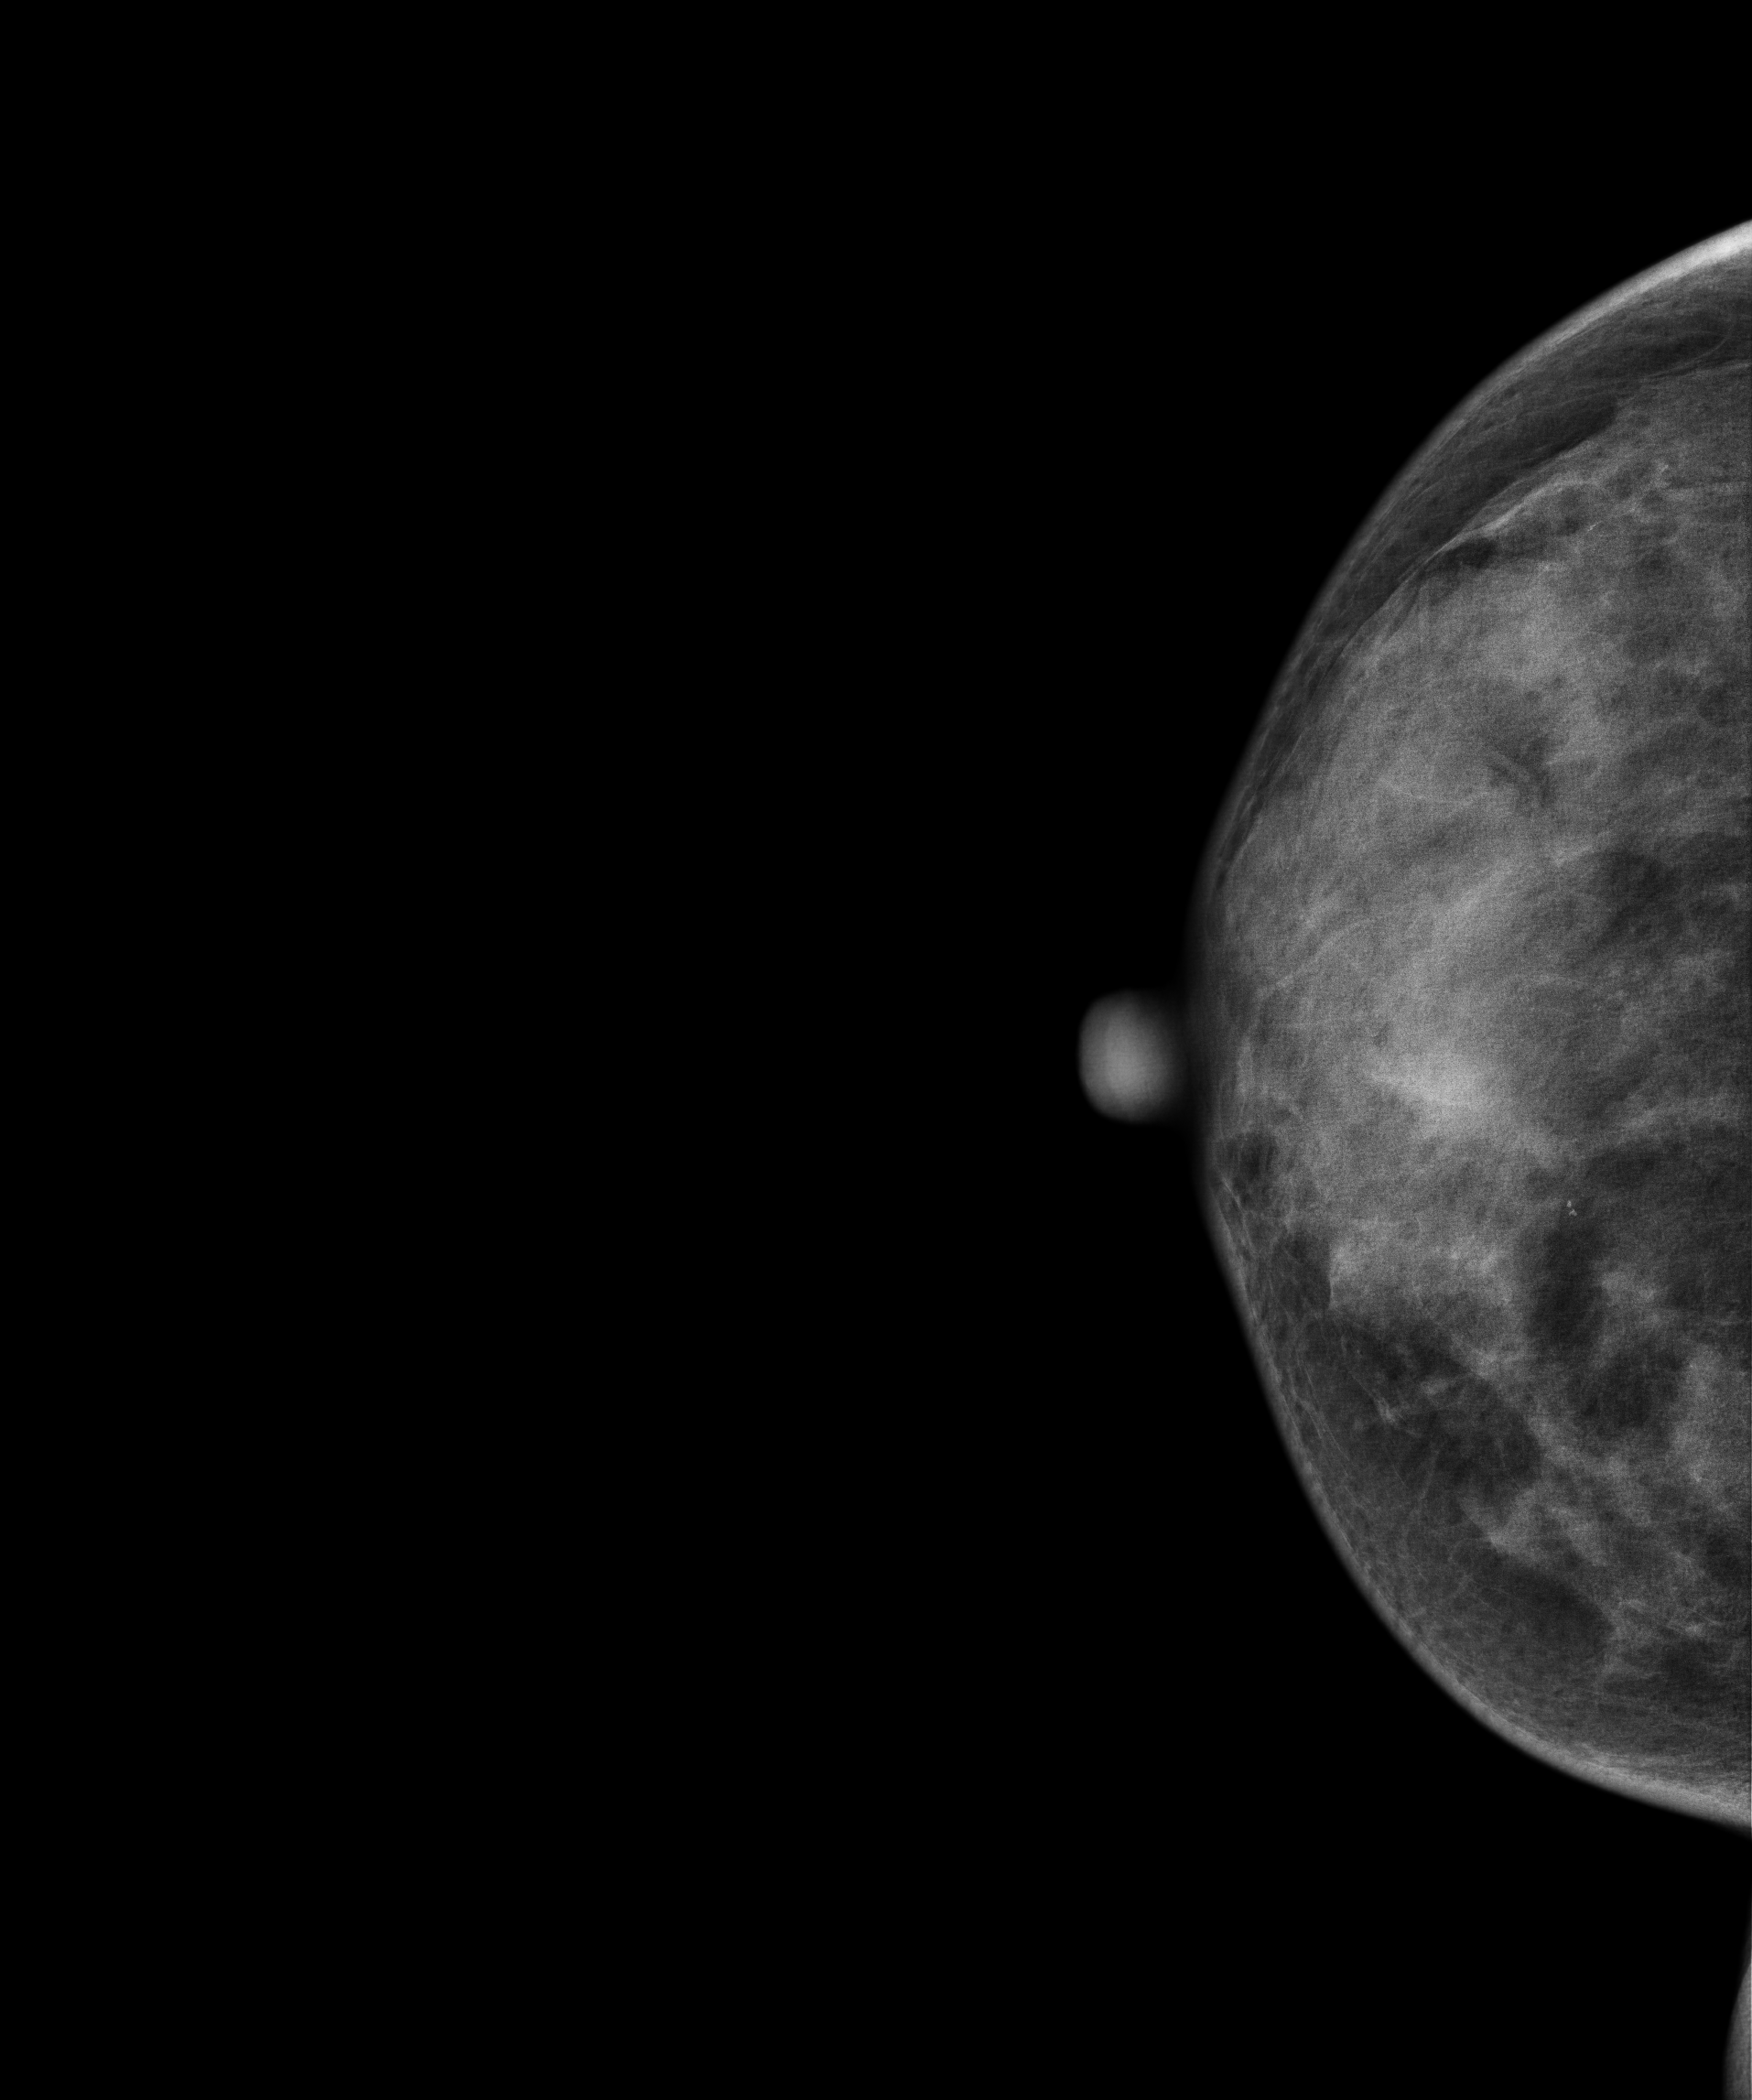
Right-breast mammogram, cranio-caudal. 45-year-old patient.
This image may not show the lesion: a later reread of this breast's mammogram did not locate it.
This breast has a mass and calcifications, biopsy-proven benign.